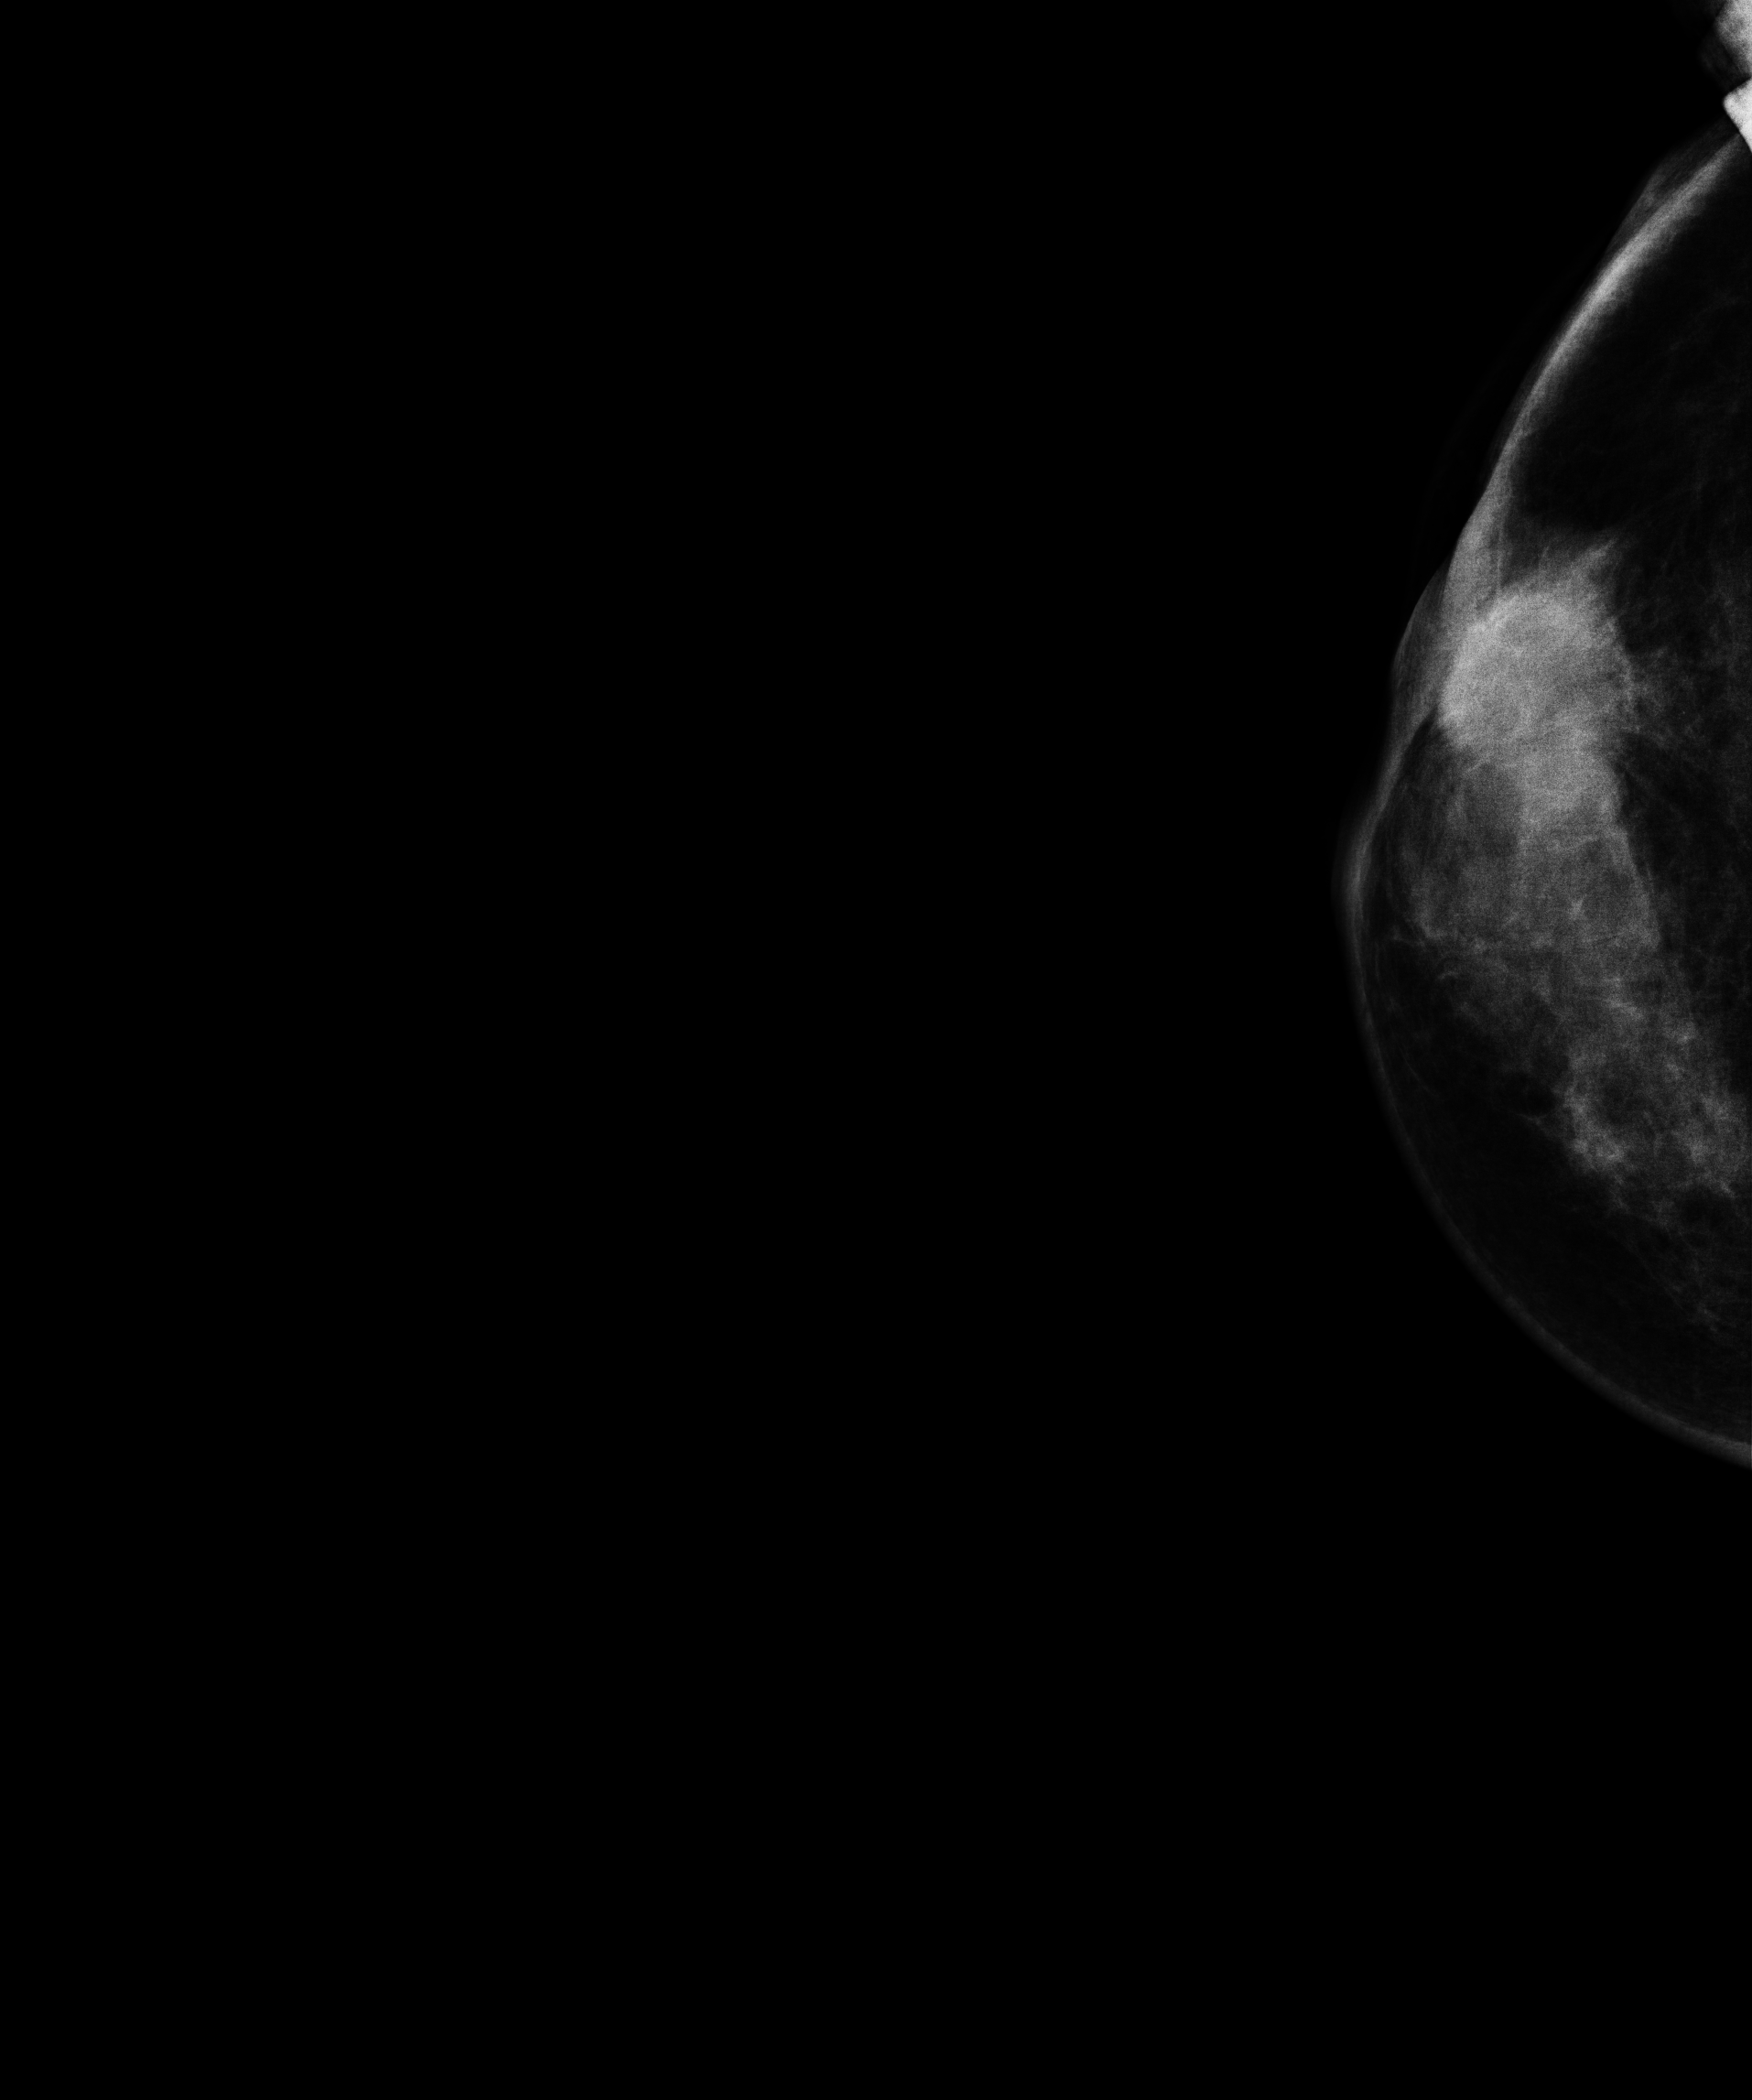
Mammogram — right CC. 43-year-old patient.
This breast has a mass, pathology-confirmed malignant.